Mammogram, right breast, medio-lateral oblique view. Patient age 53.
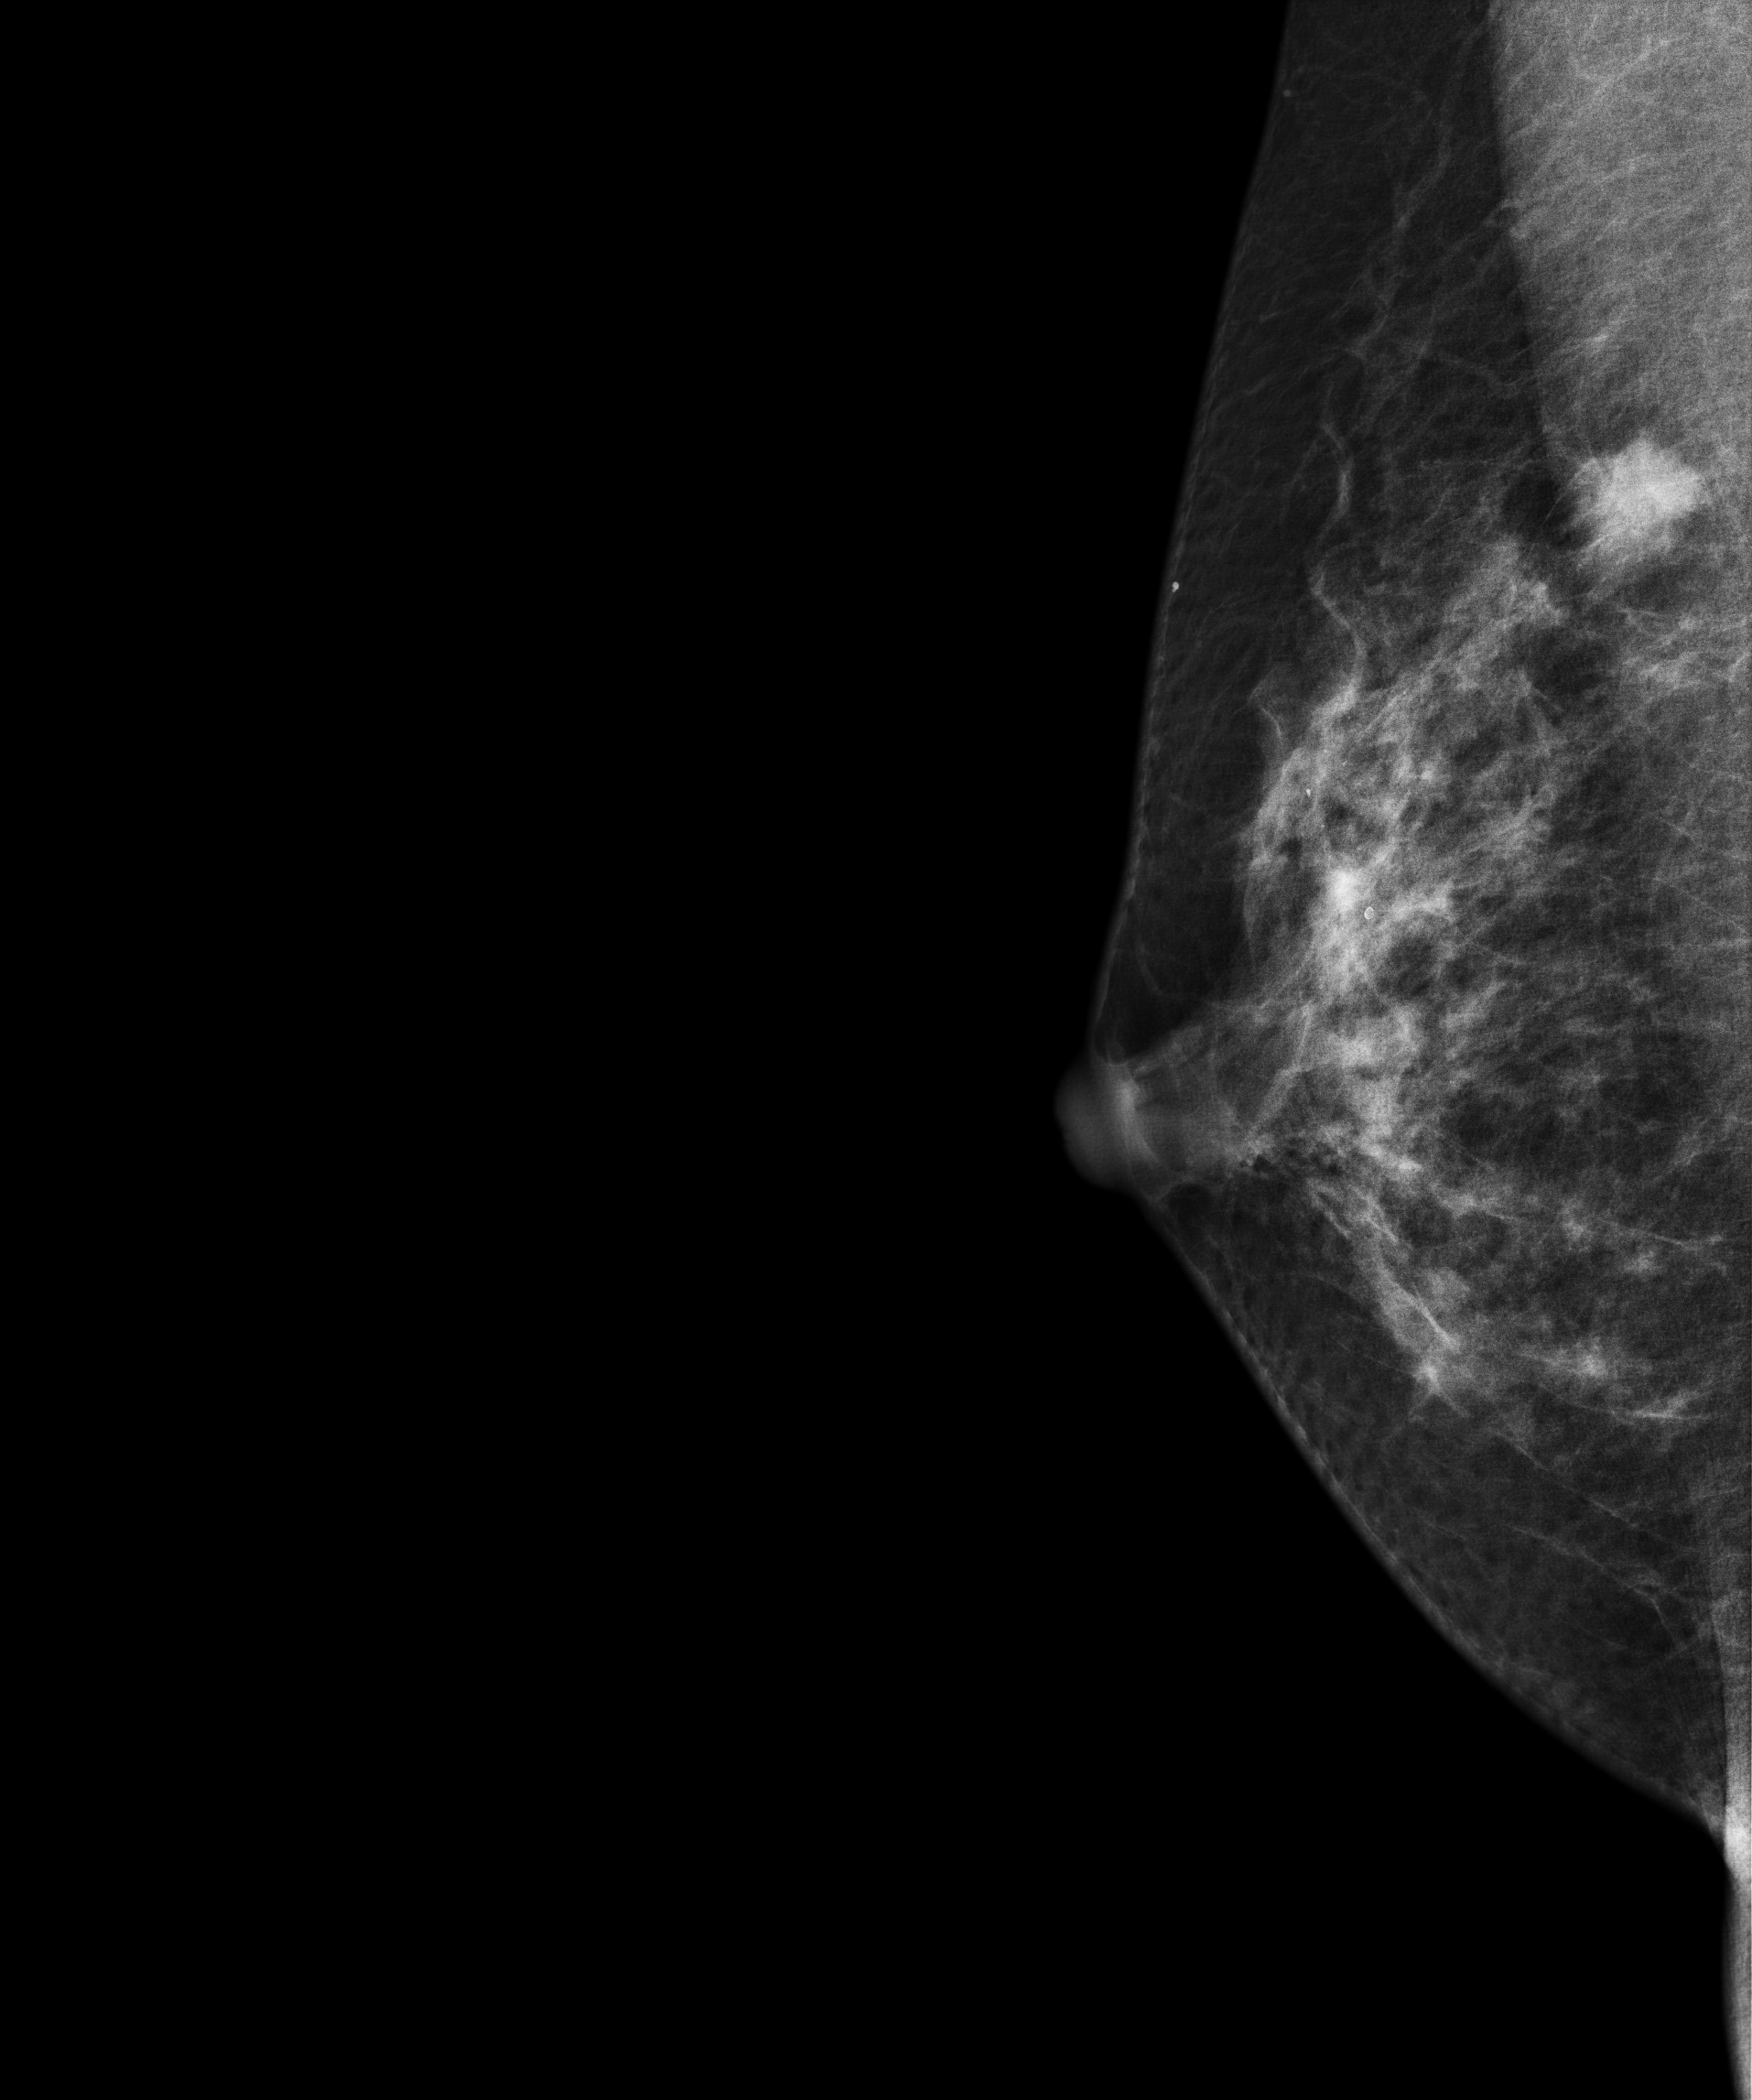
This breast has a mass, biopsy-confirmed malignant. Molecular subtype: luminal A.